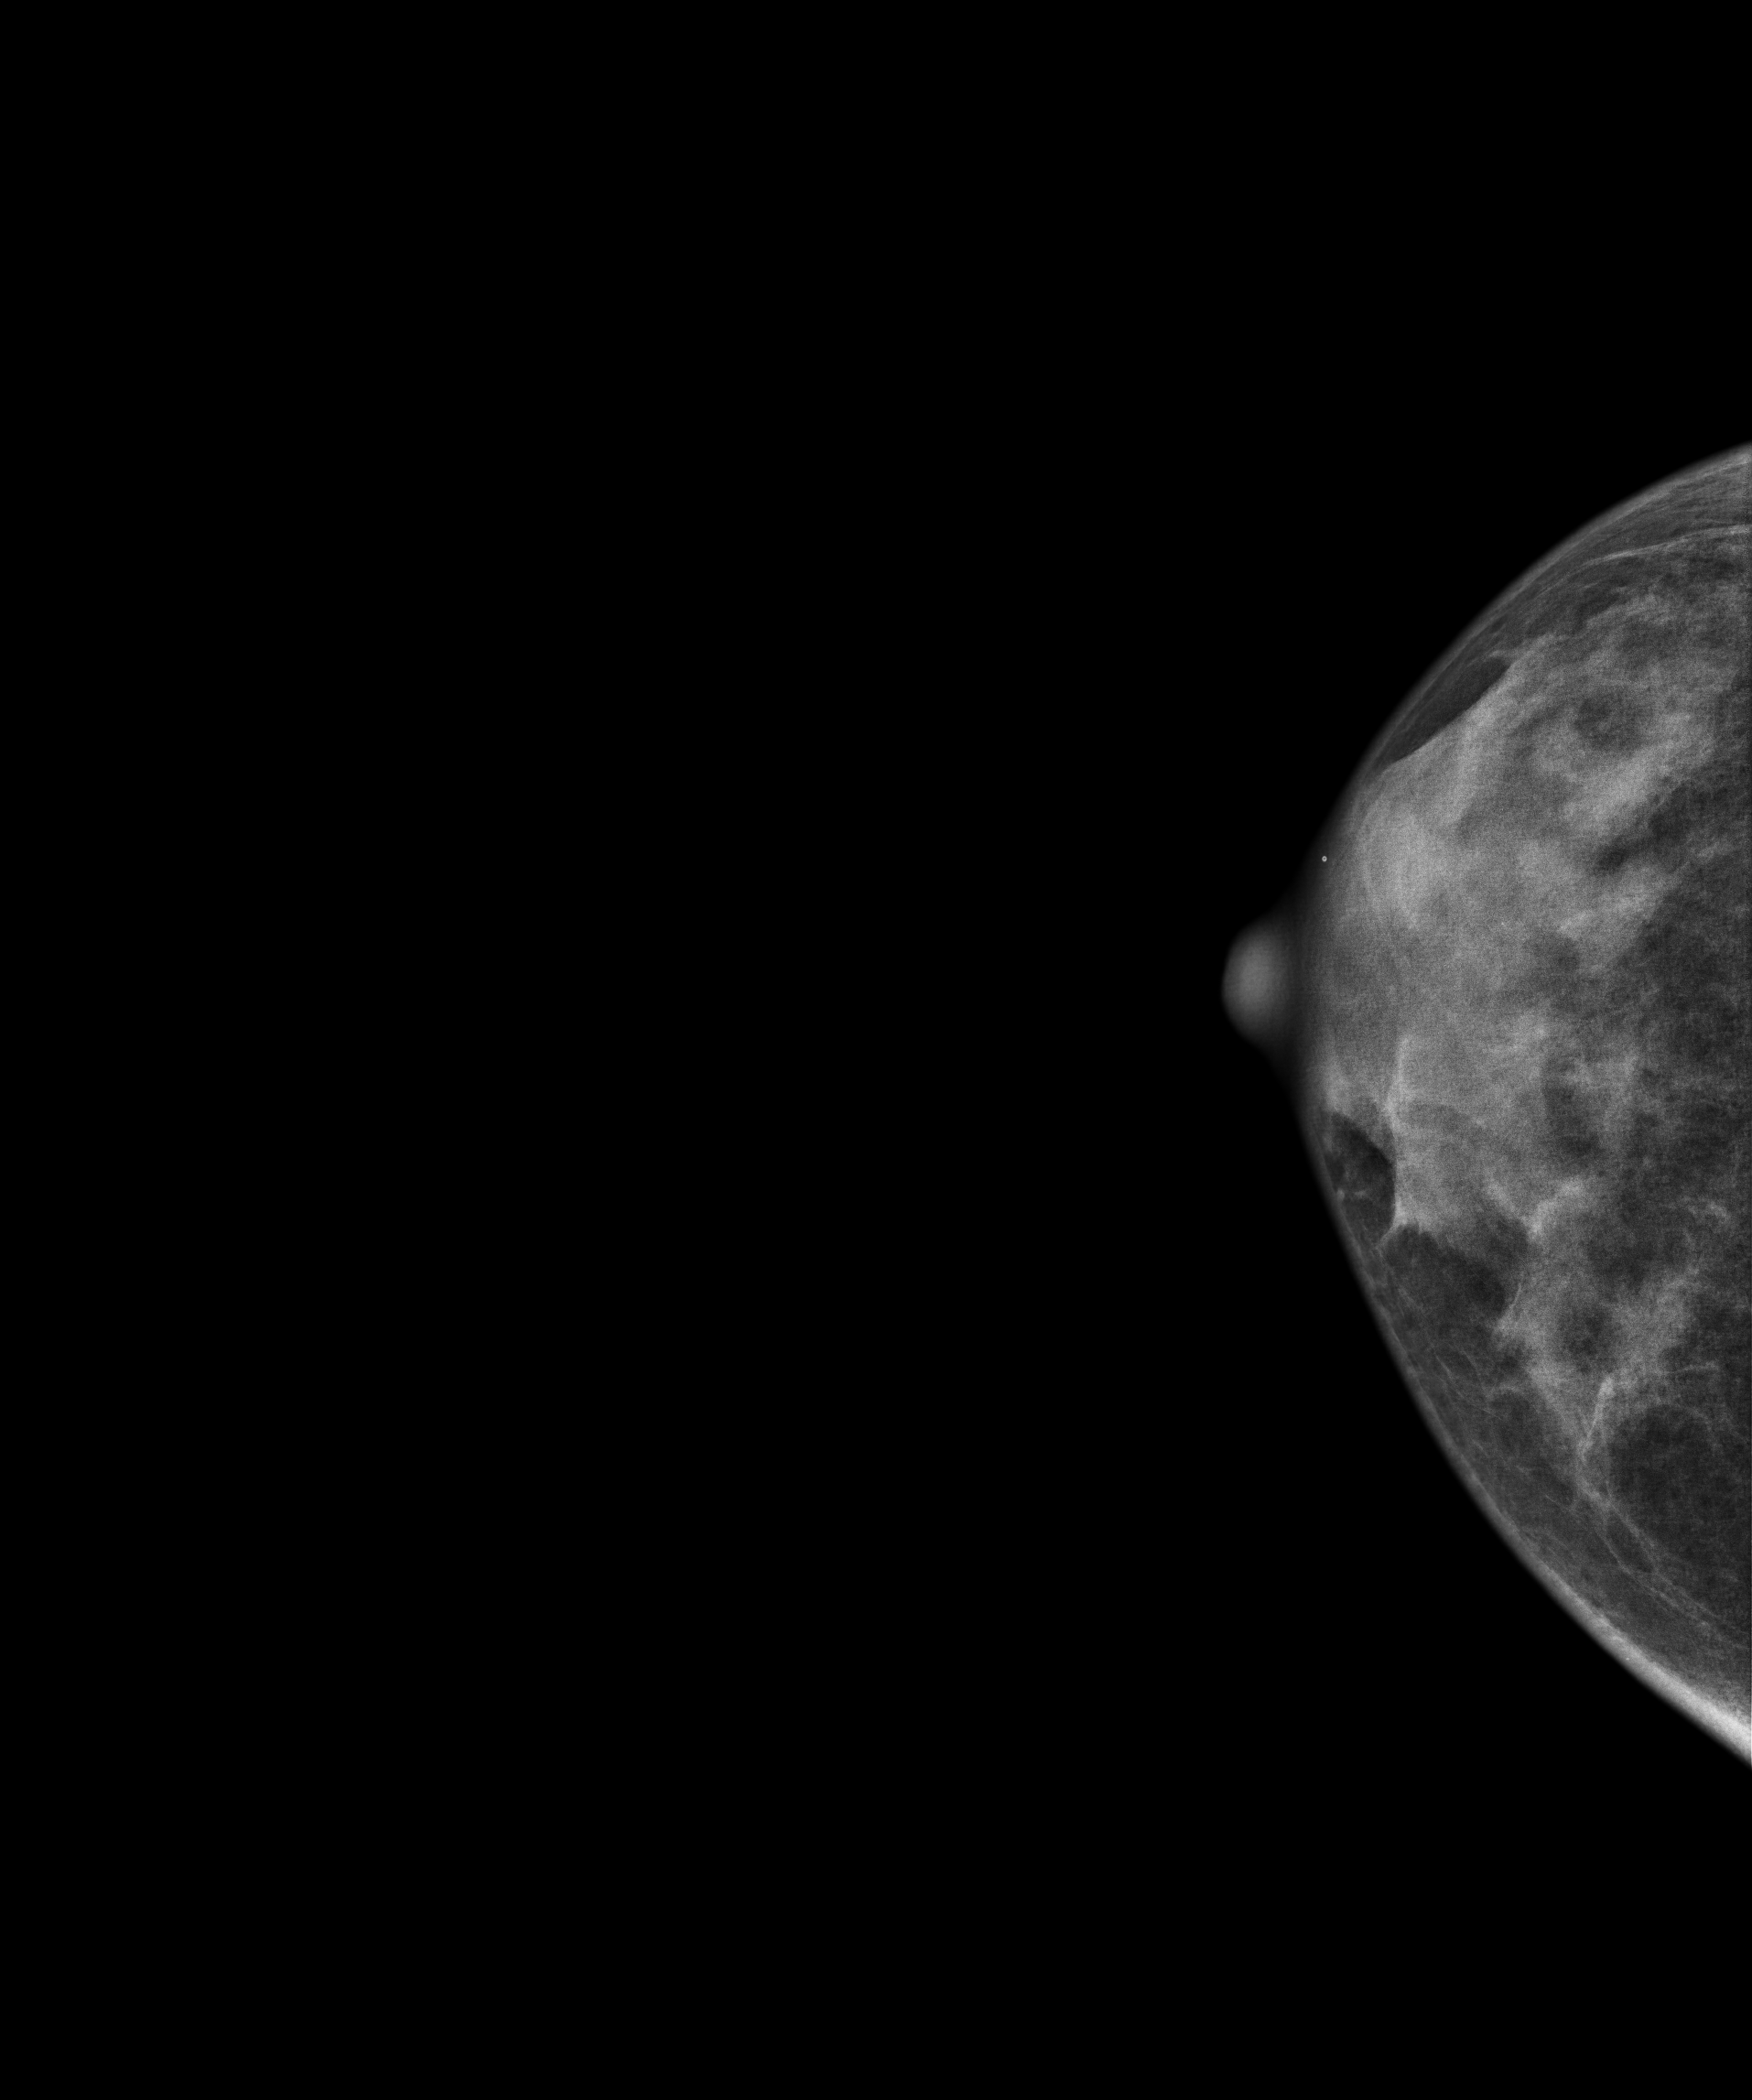
Cranio-caudal mammogram of the right breast. 46-year-old patient.
Contralateral breast — no documented abnormality on this side.